Right-breast mammogram, cranio-caudal. Patient age 19.
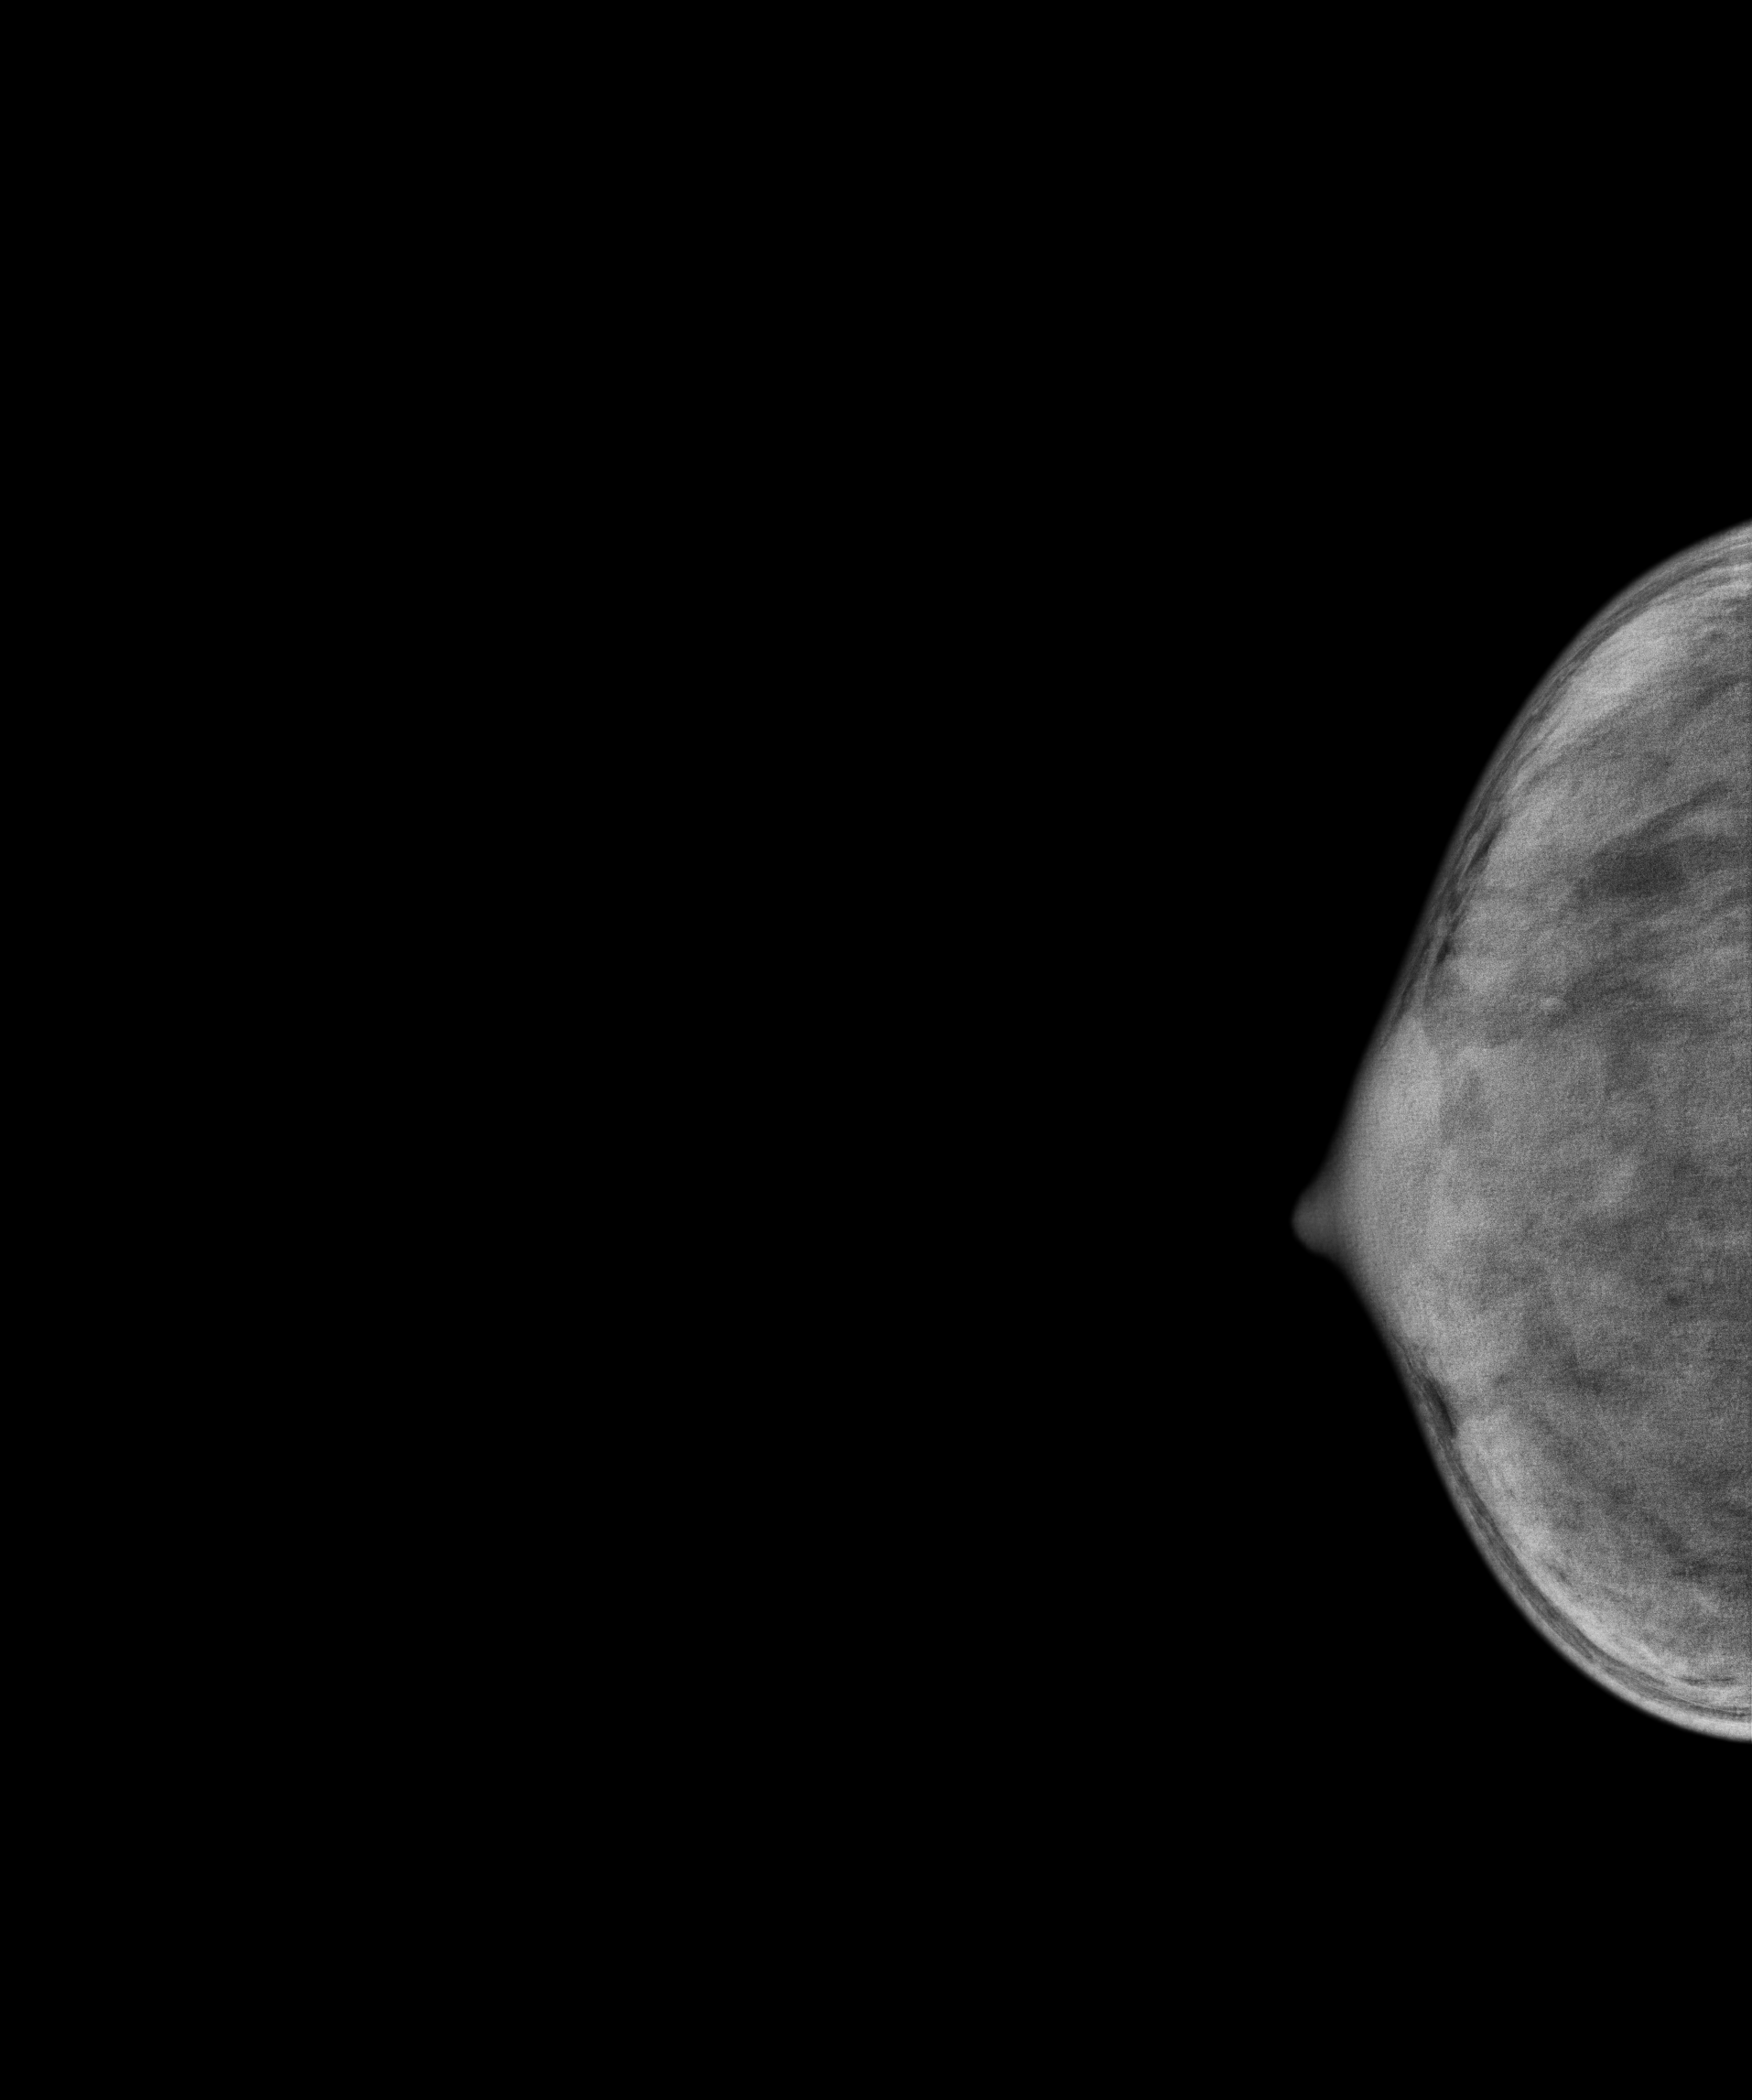
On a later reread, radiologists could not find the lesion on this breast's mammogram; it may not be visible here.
This breast has a mass, biopsy-proven benign.